Left-breast mammogram, medio-lateral oblique. 45 y/o patient.
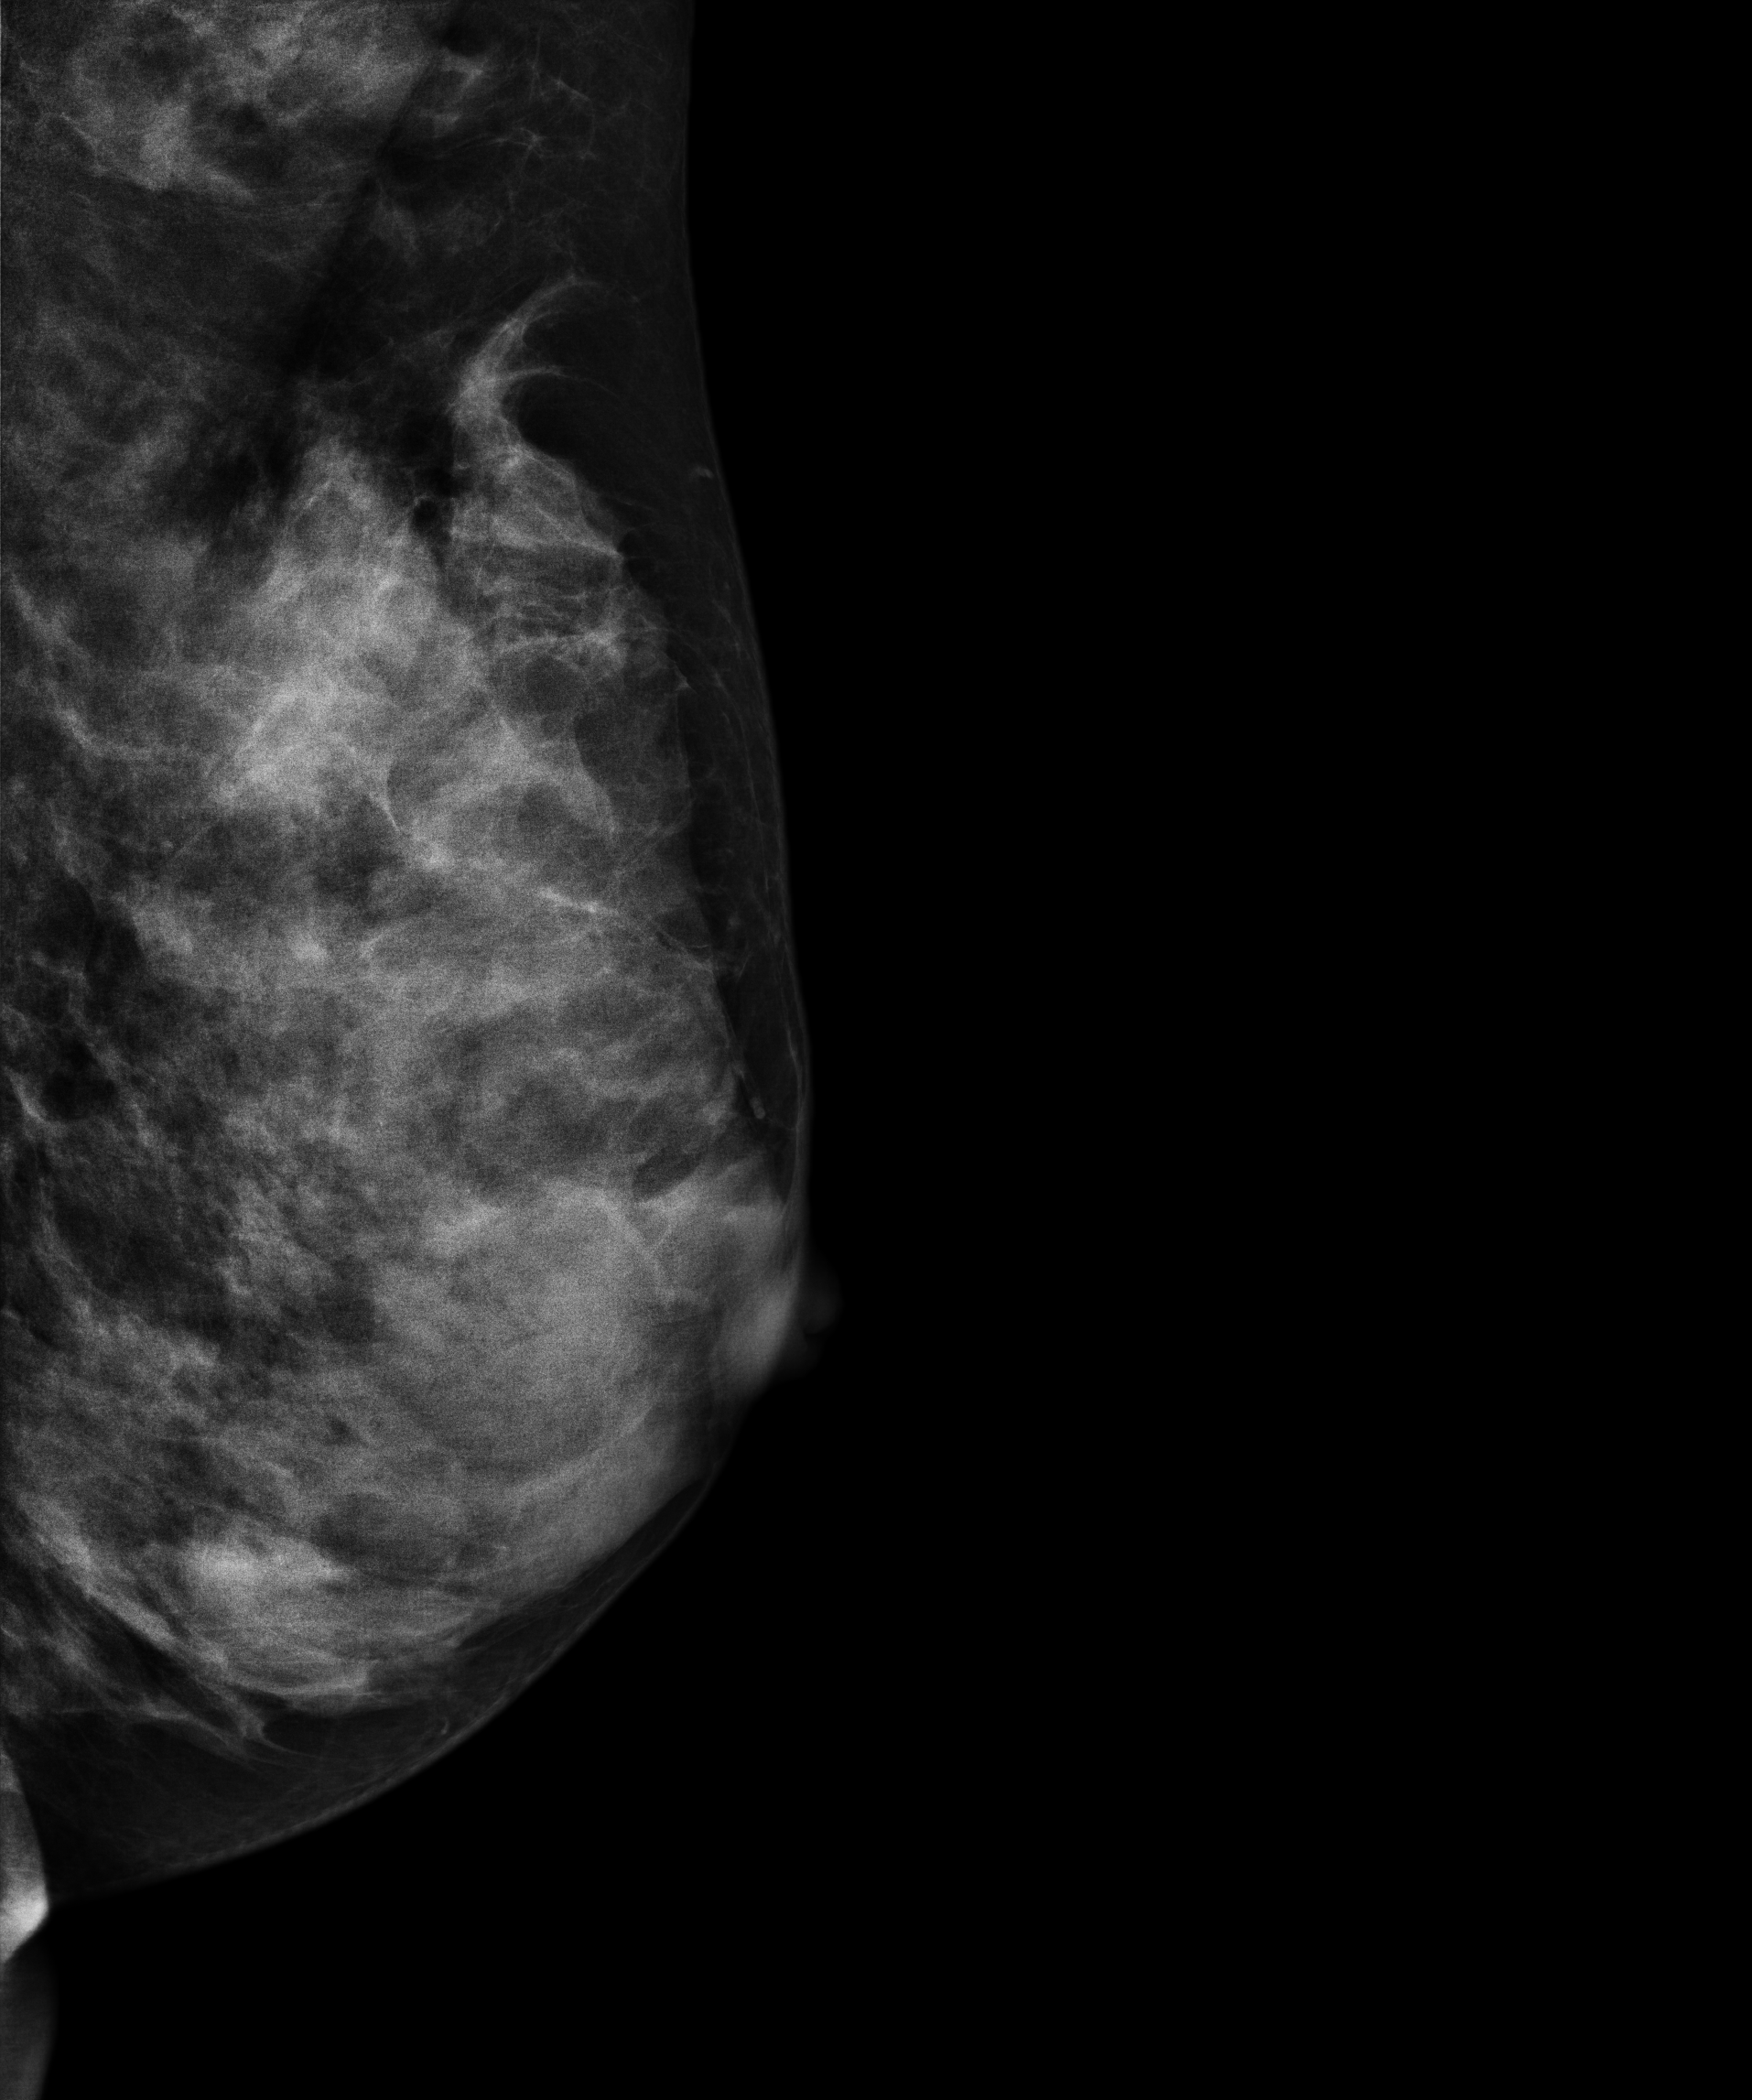
This breast has a mass, histologically confirmed malignant. Molecular subtype: triple-negative.